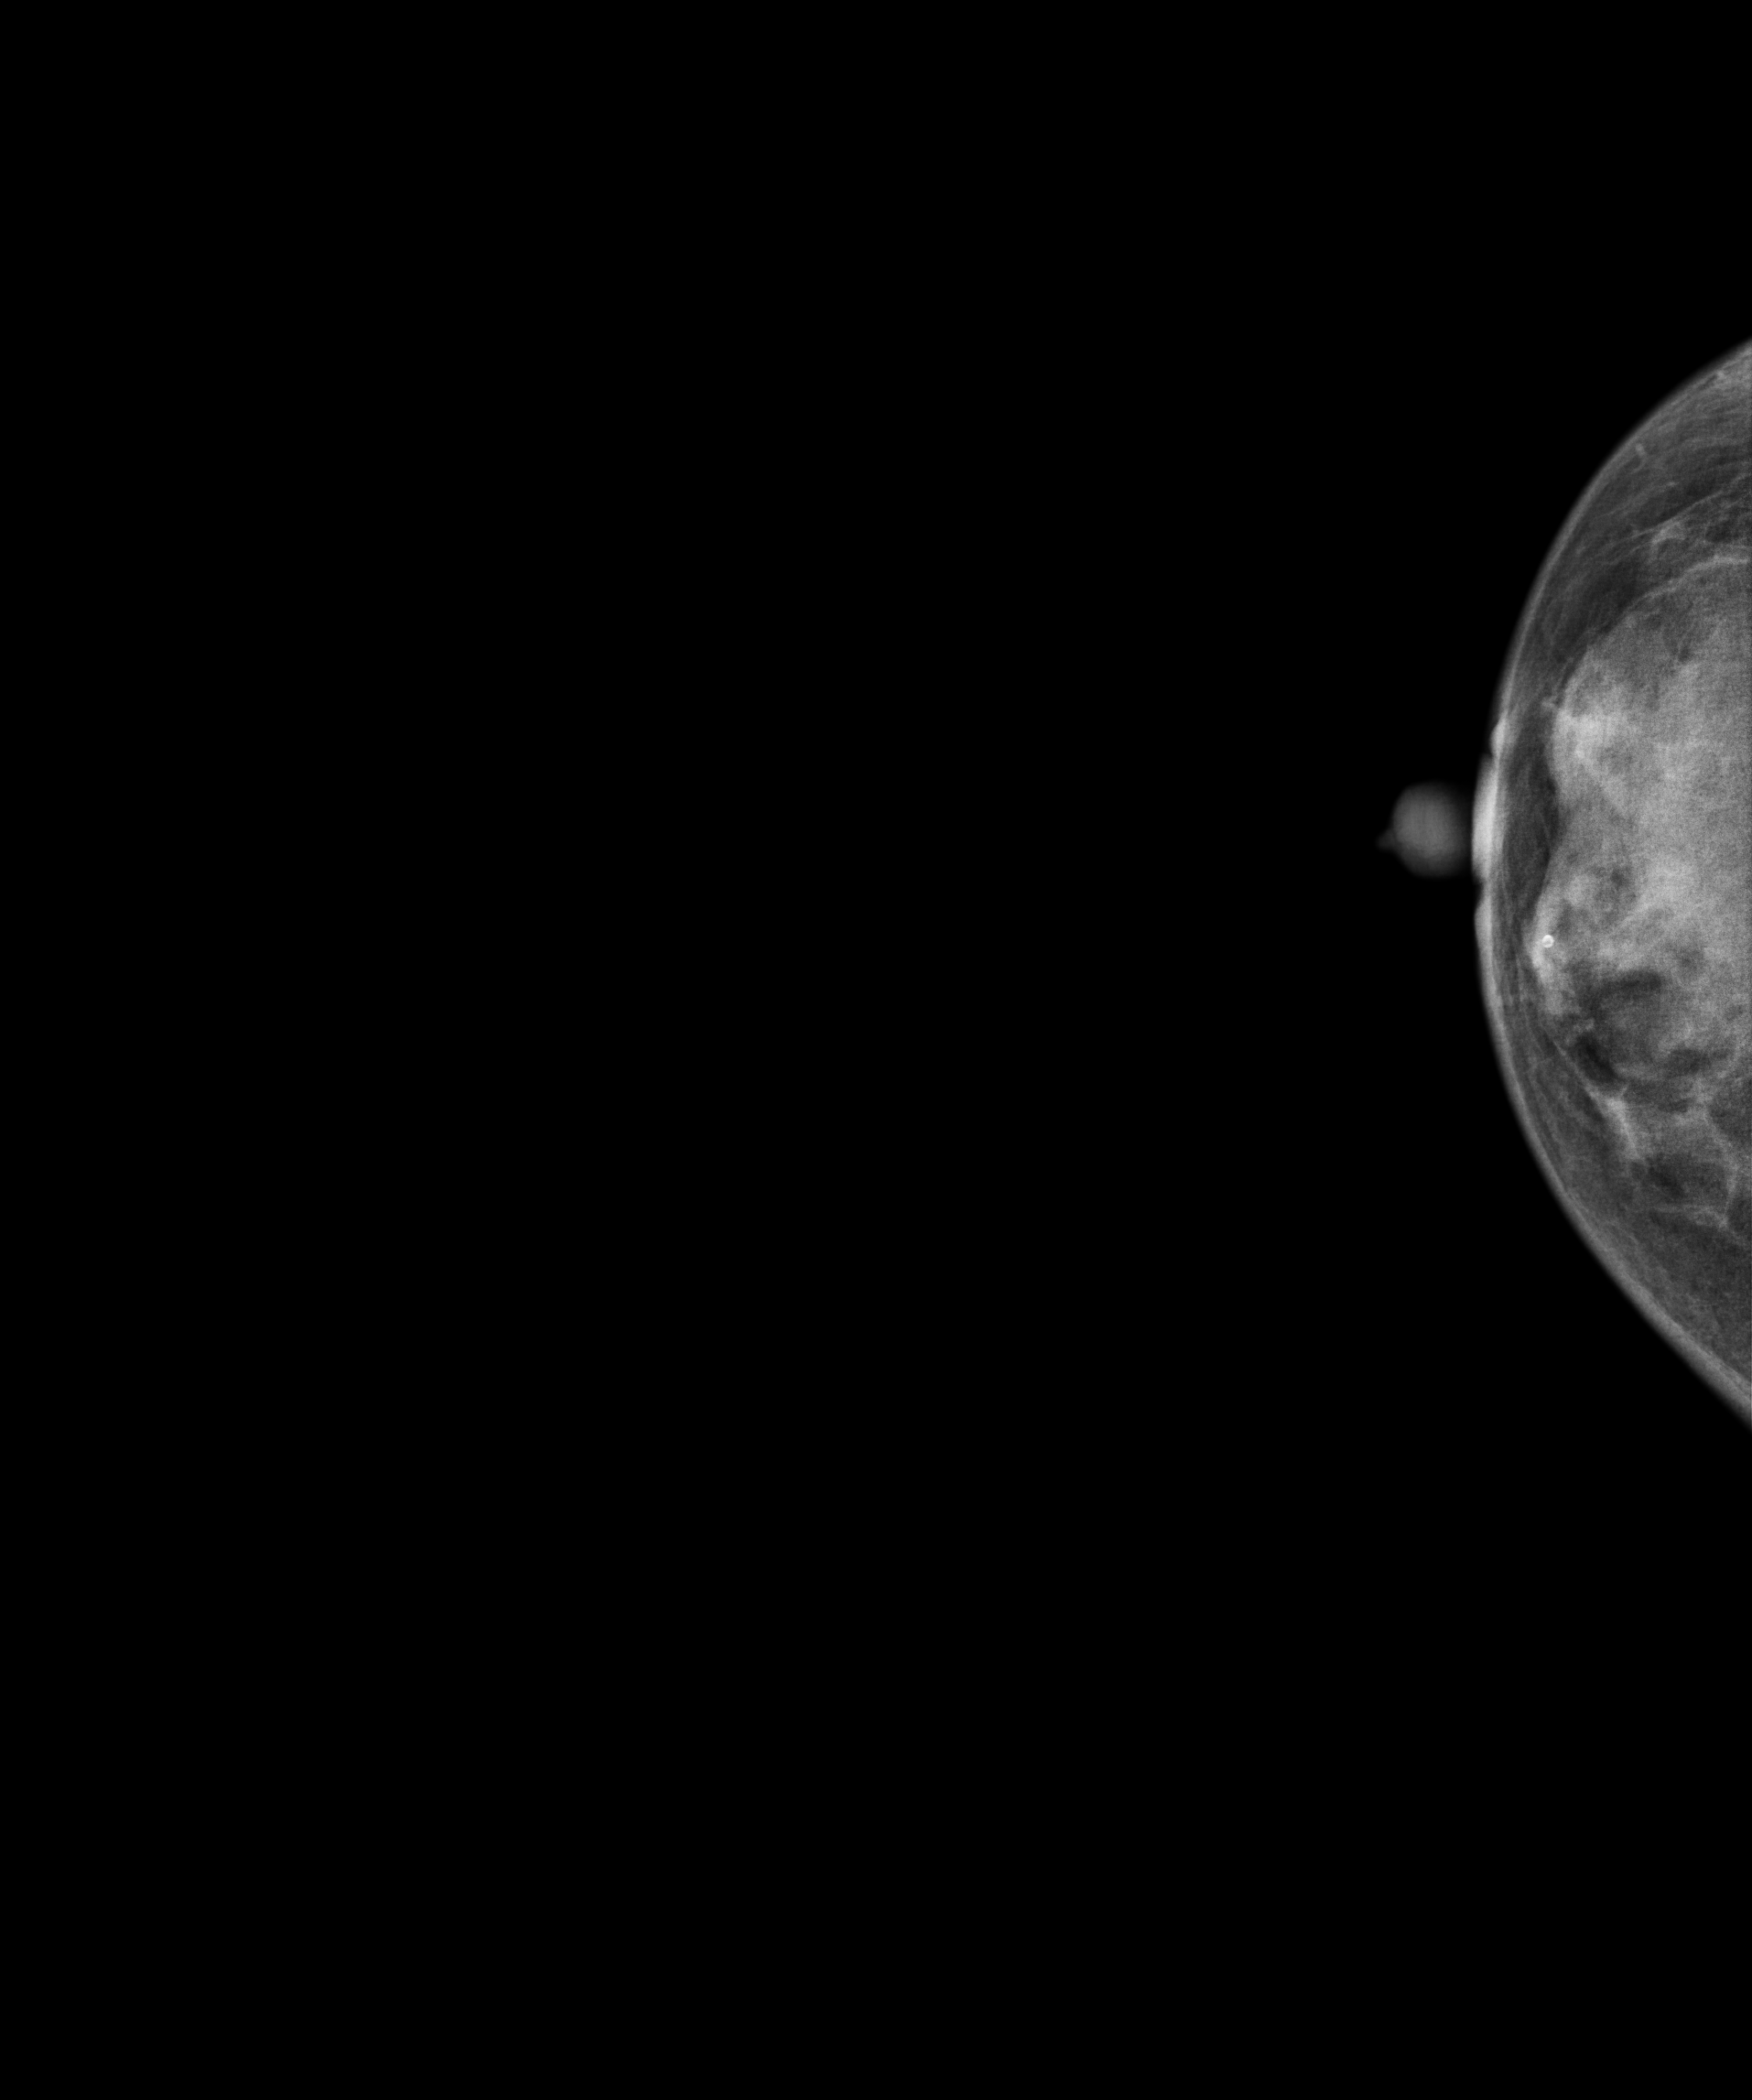
Right-breast mammogram, cranio-caudal. 57 y/o patient.
Contralateral breast — no documented abnormality on this side.